Mammogram, right breast, MLO view. Patient age 40.
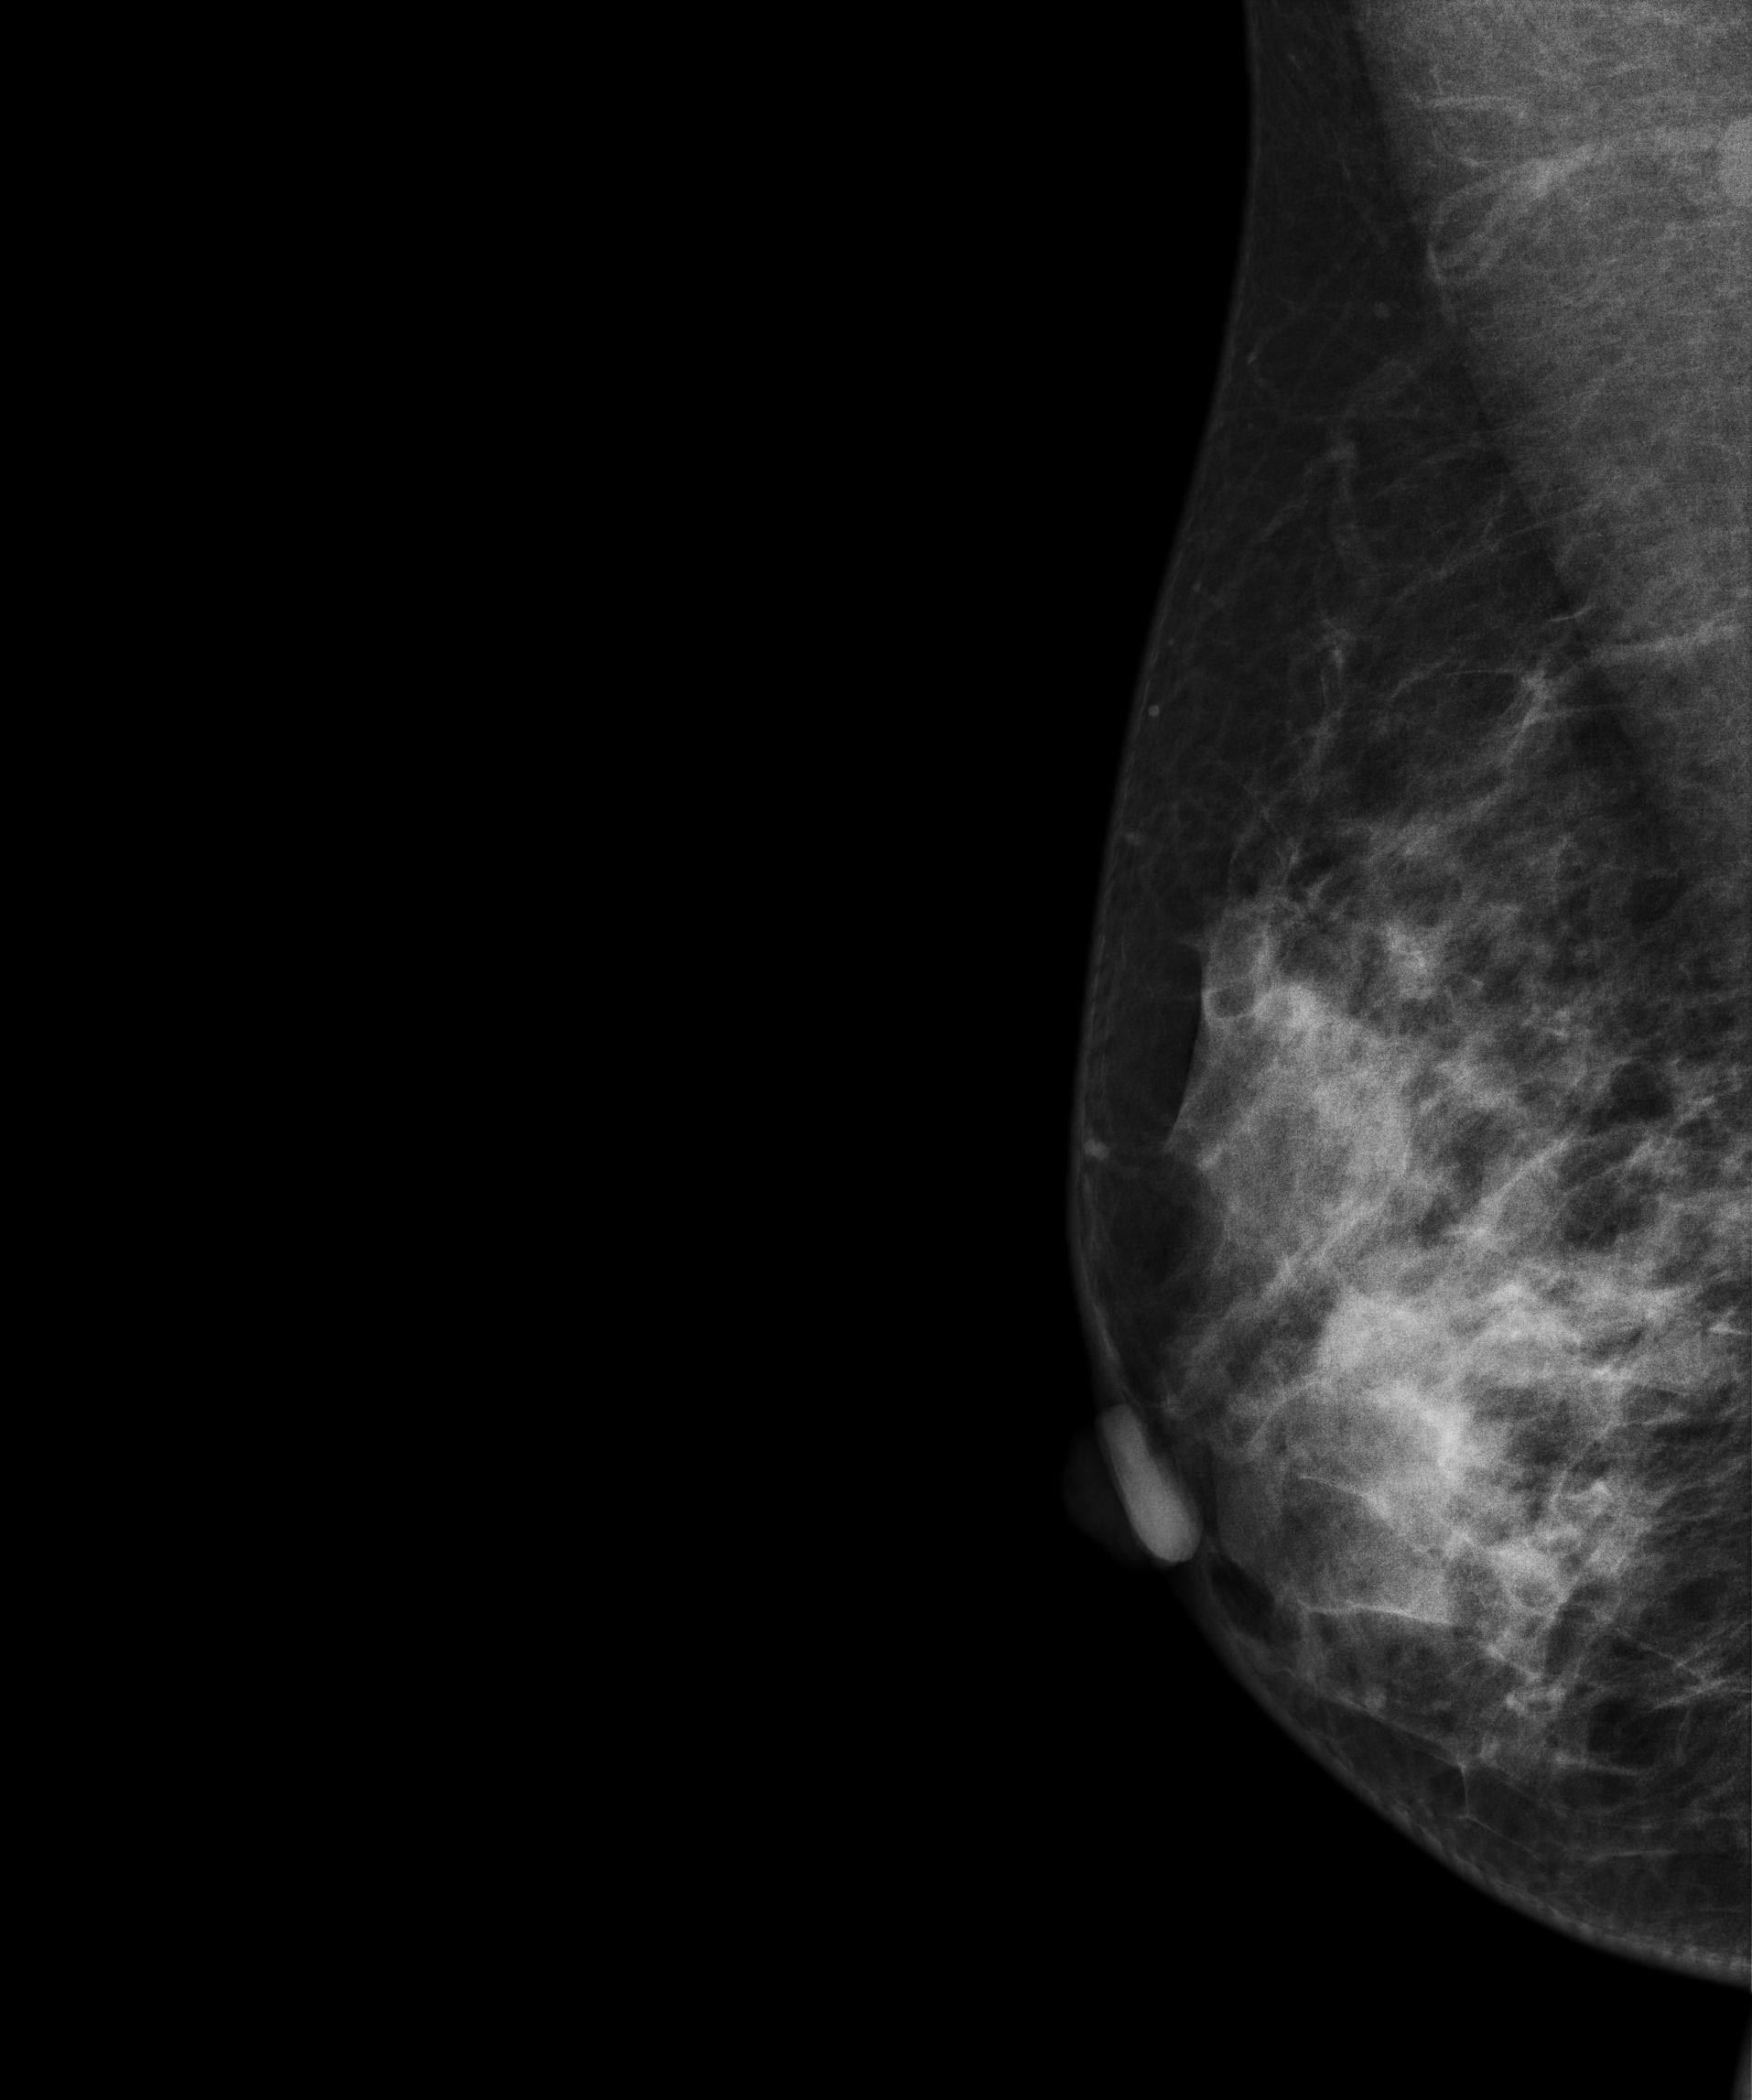
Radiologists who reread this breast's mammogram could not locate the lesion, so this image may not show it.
This breast has a mass, biopsy-confirmed benign.